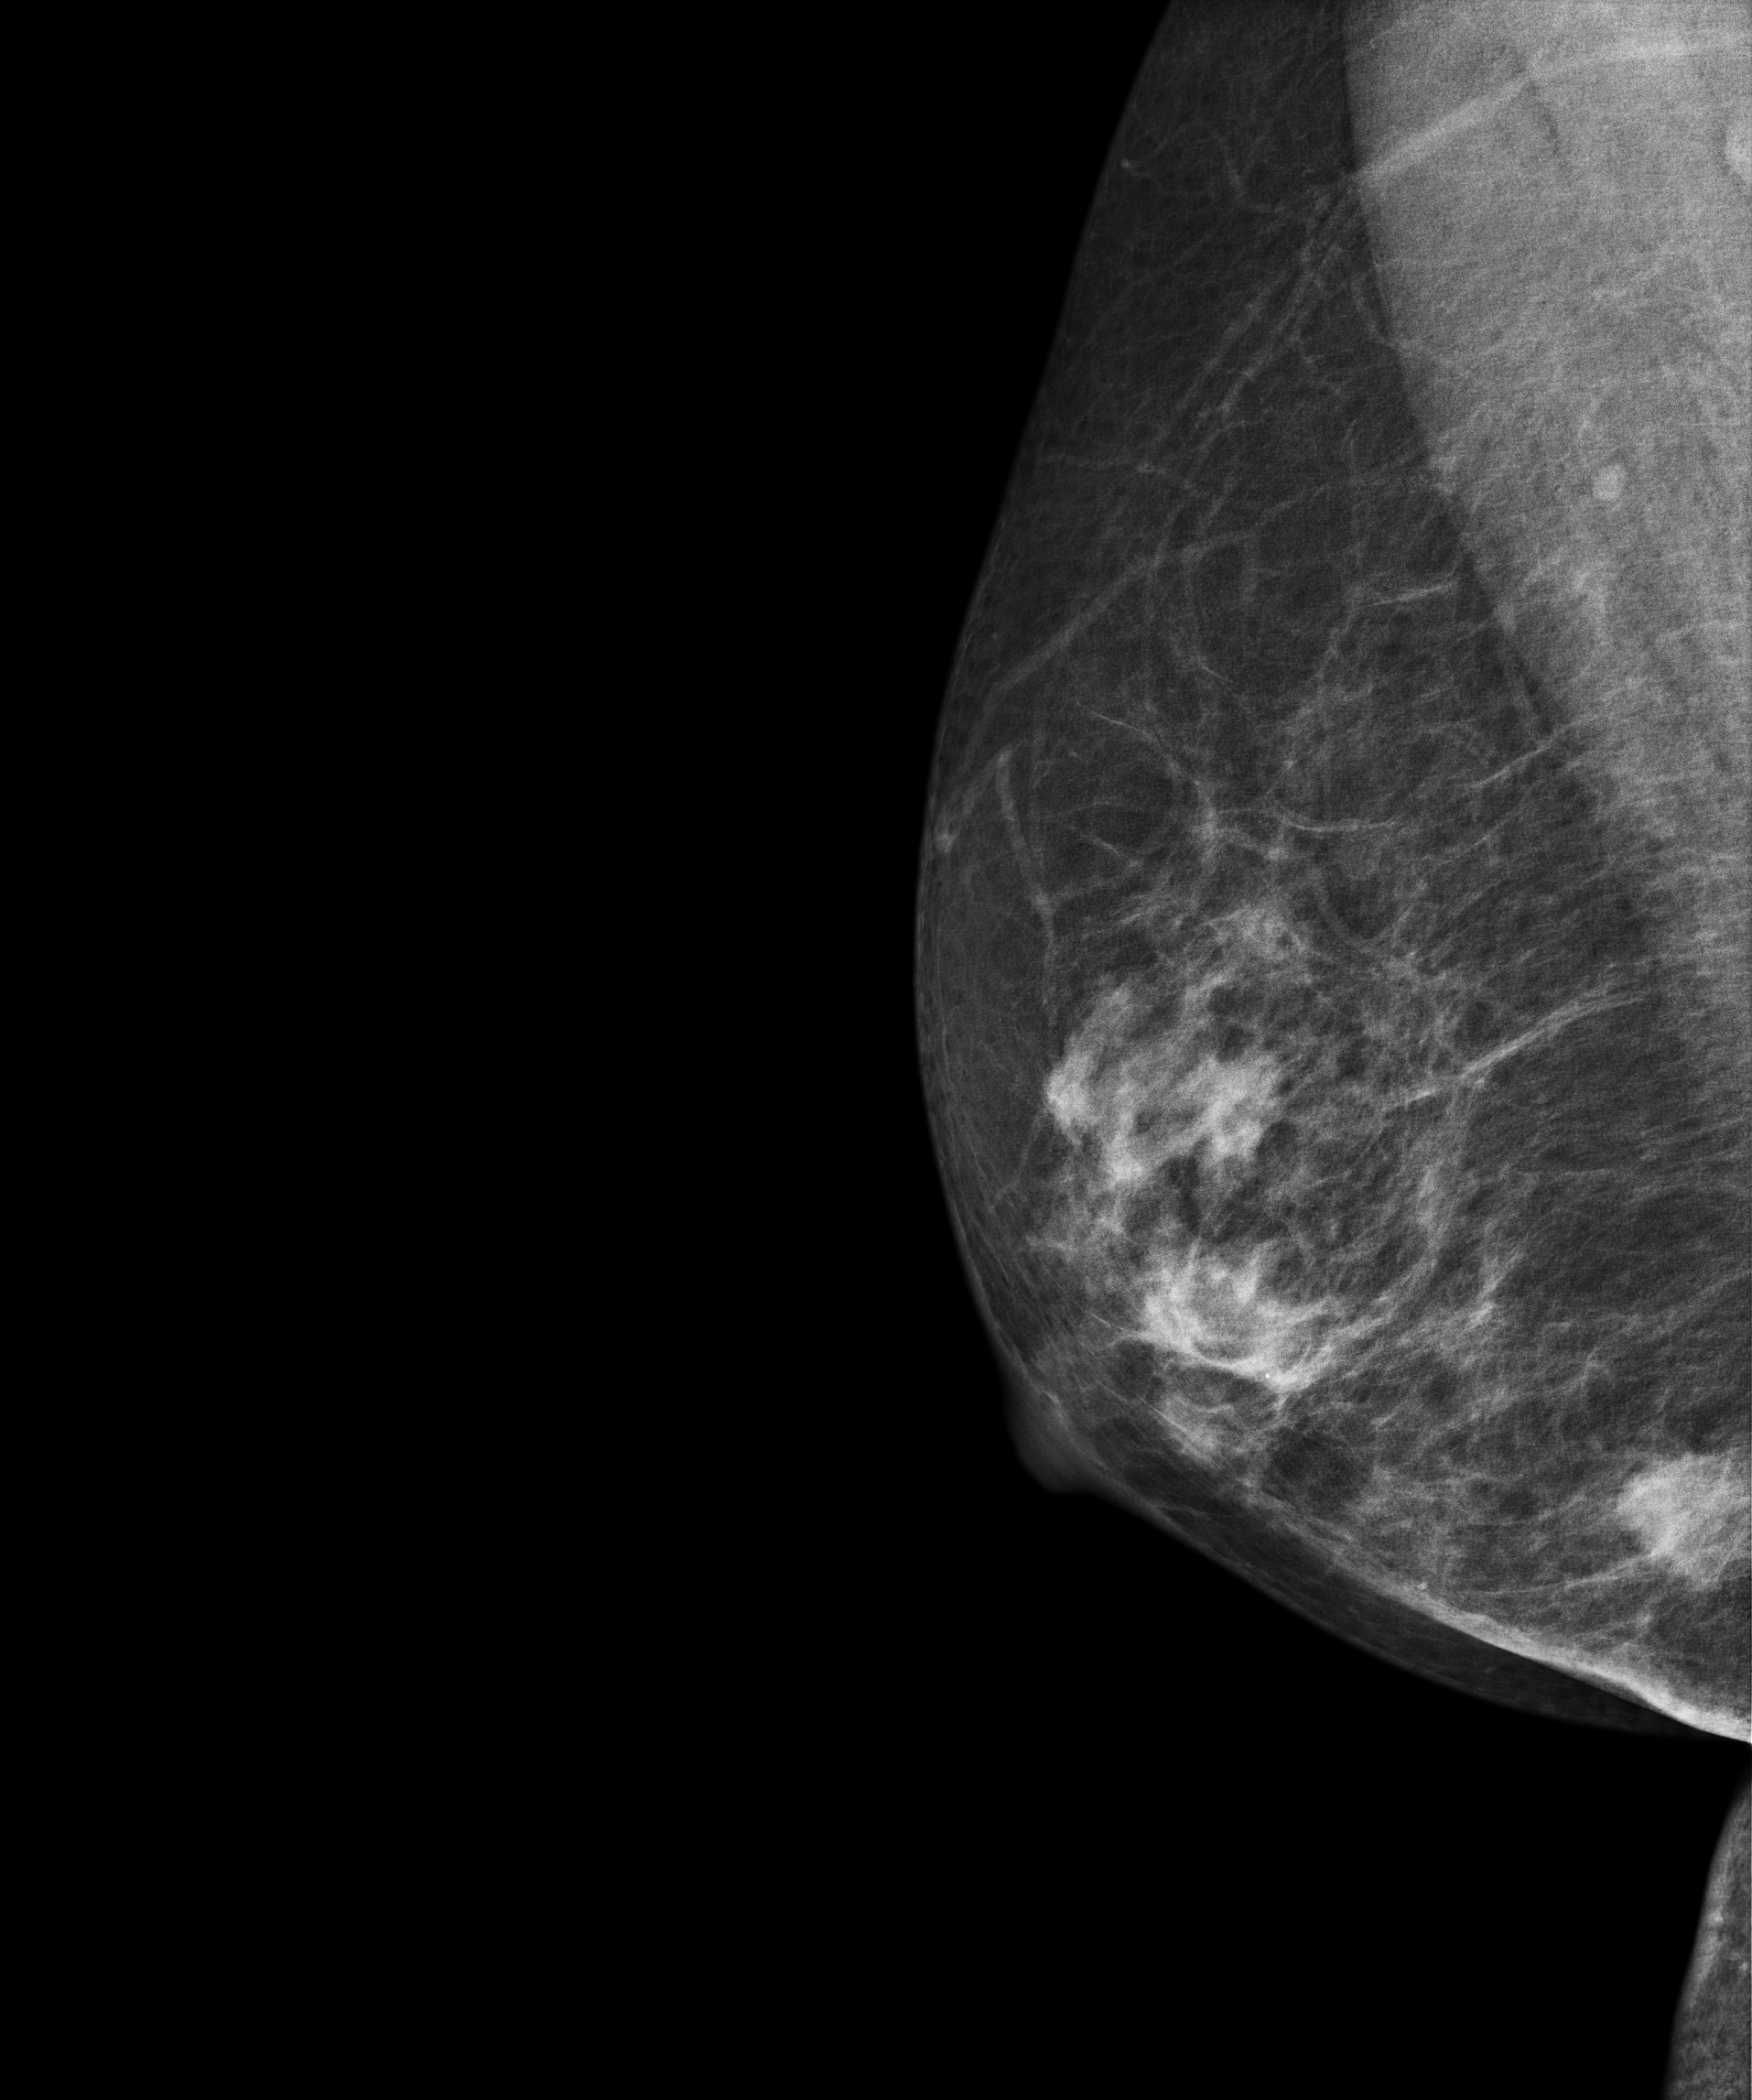
Mammogram — right MLO. Patient age 77.
This breast has a mass, biopsy-confirmed malignant. Molecular subtype: luminal B.